Mammogram — left cranio-caudal. 60 y/o patient.
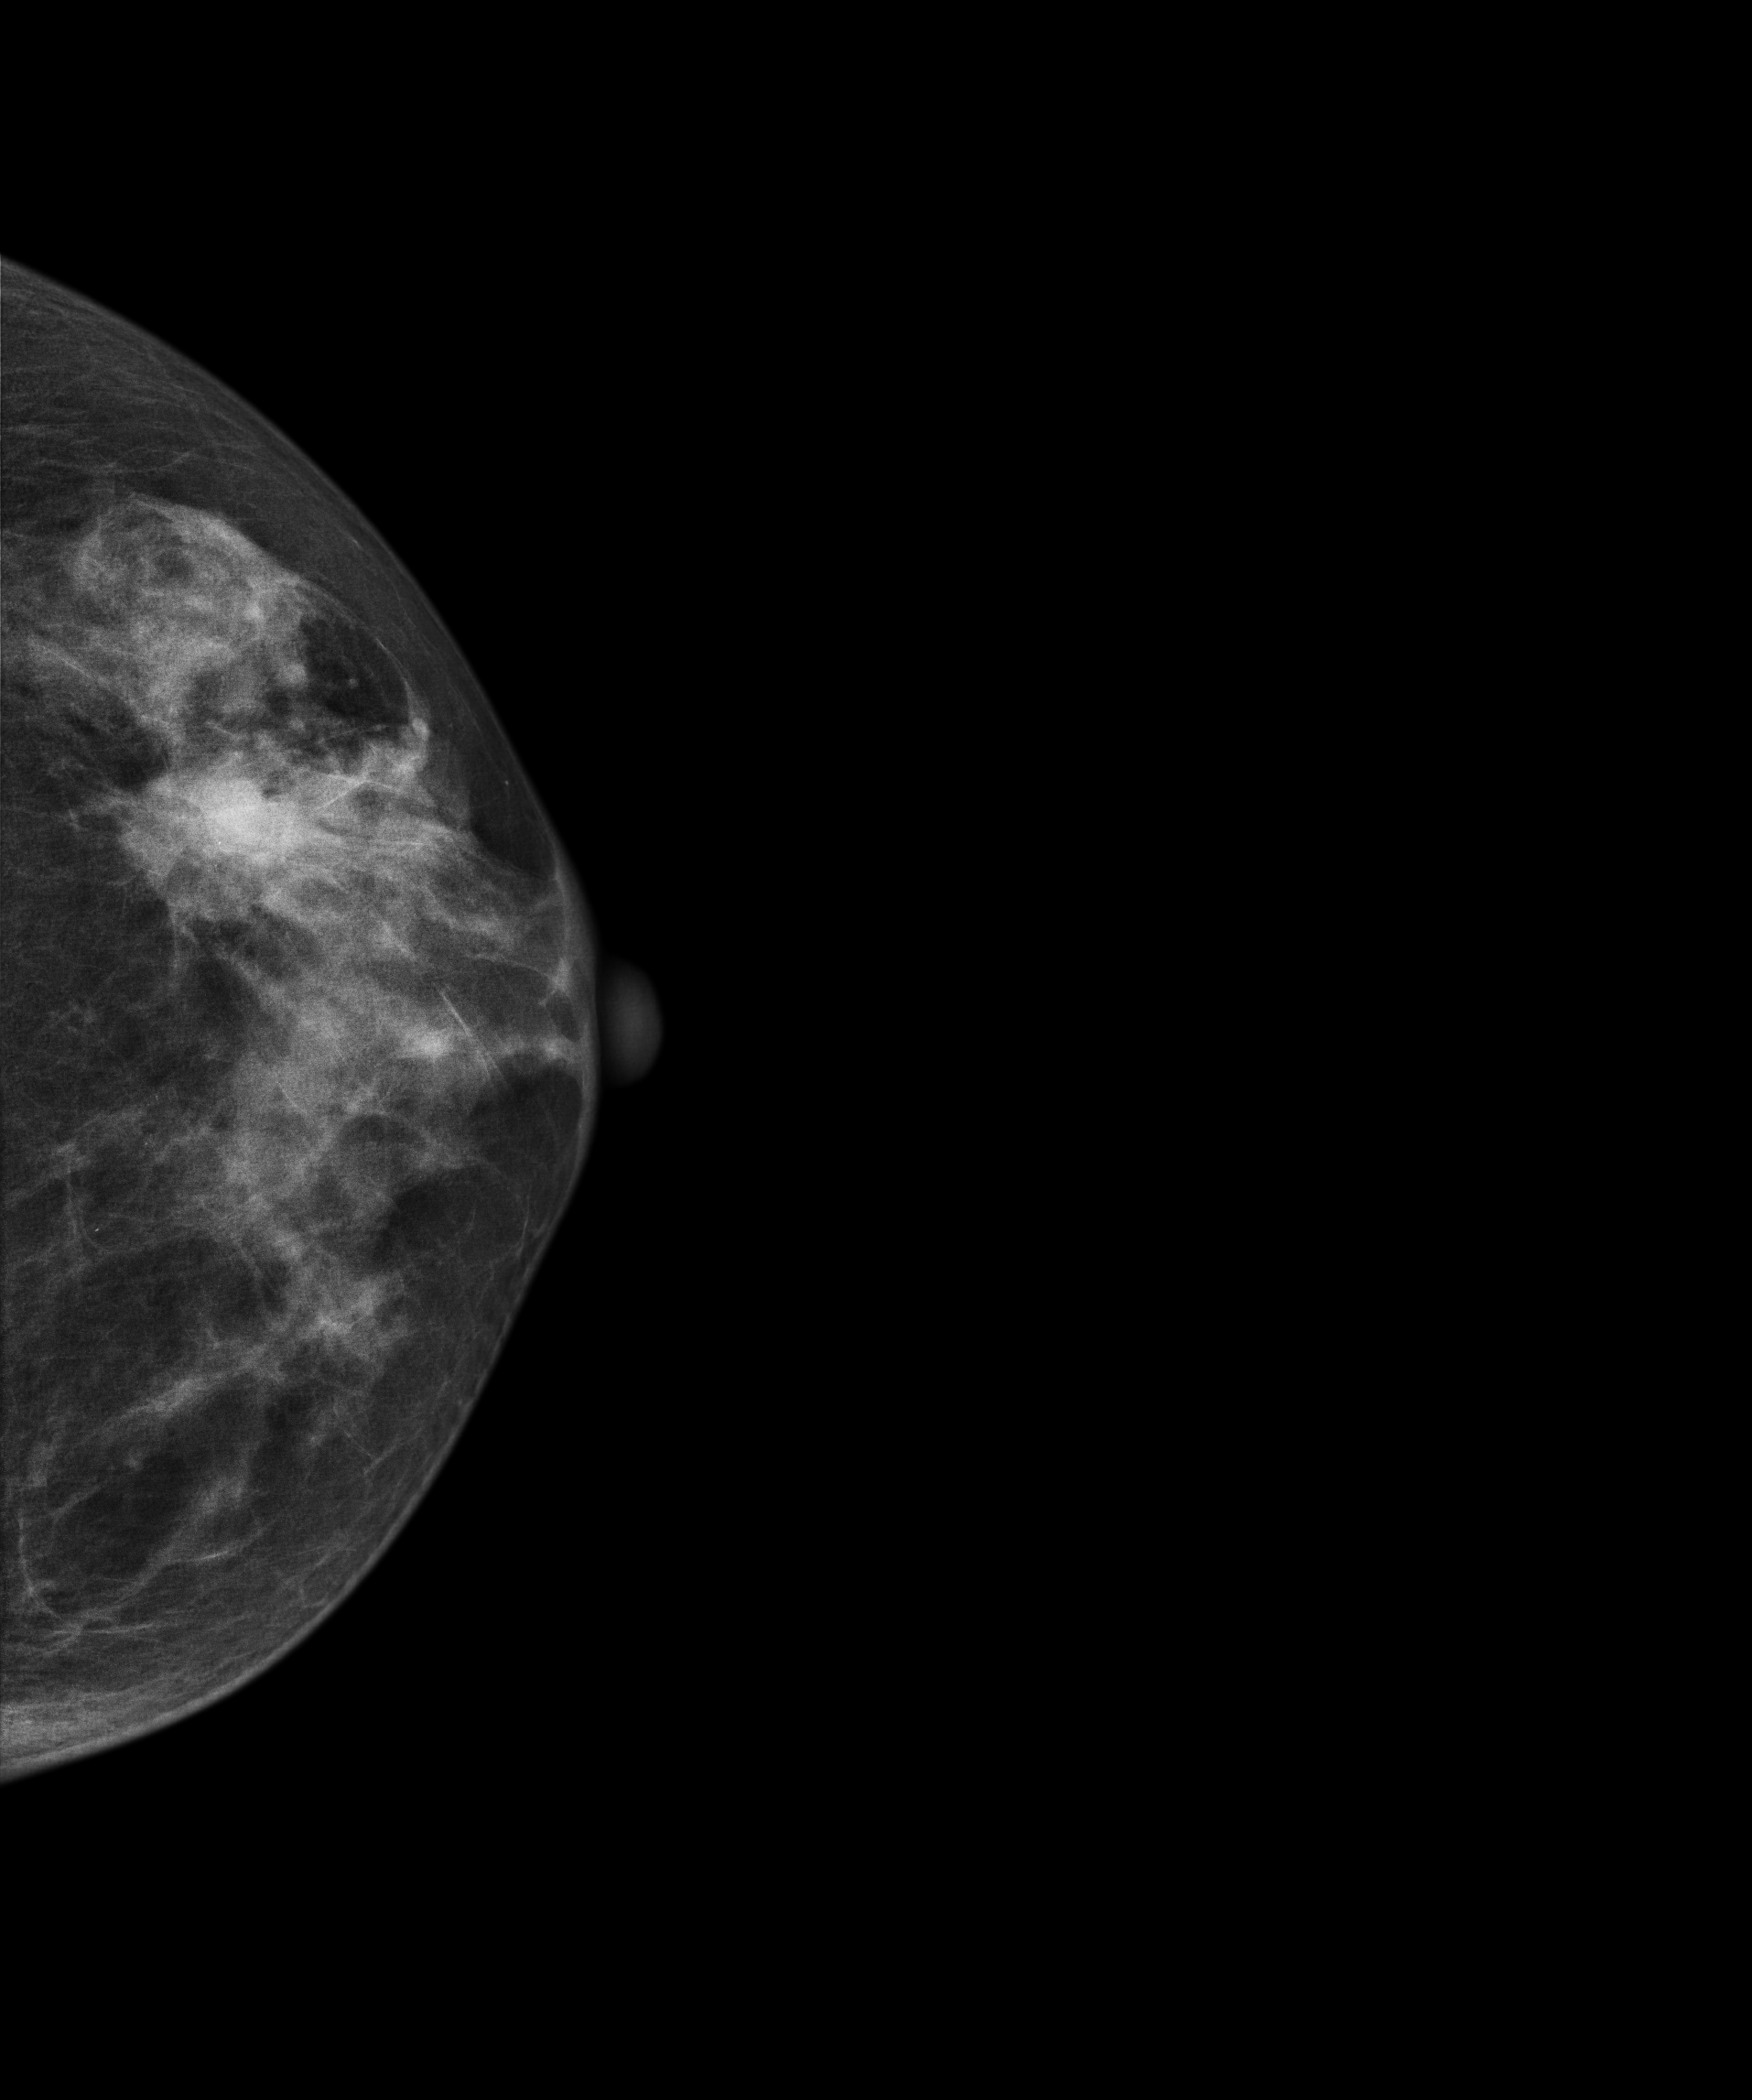
This breast has a mass, biopsy-confirmed malignant.